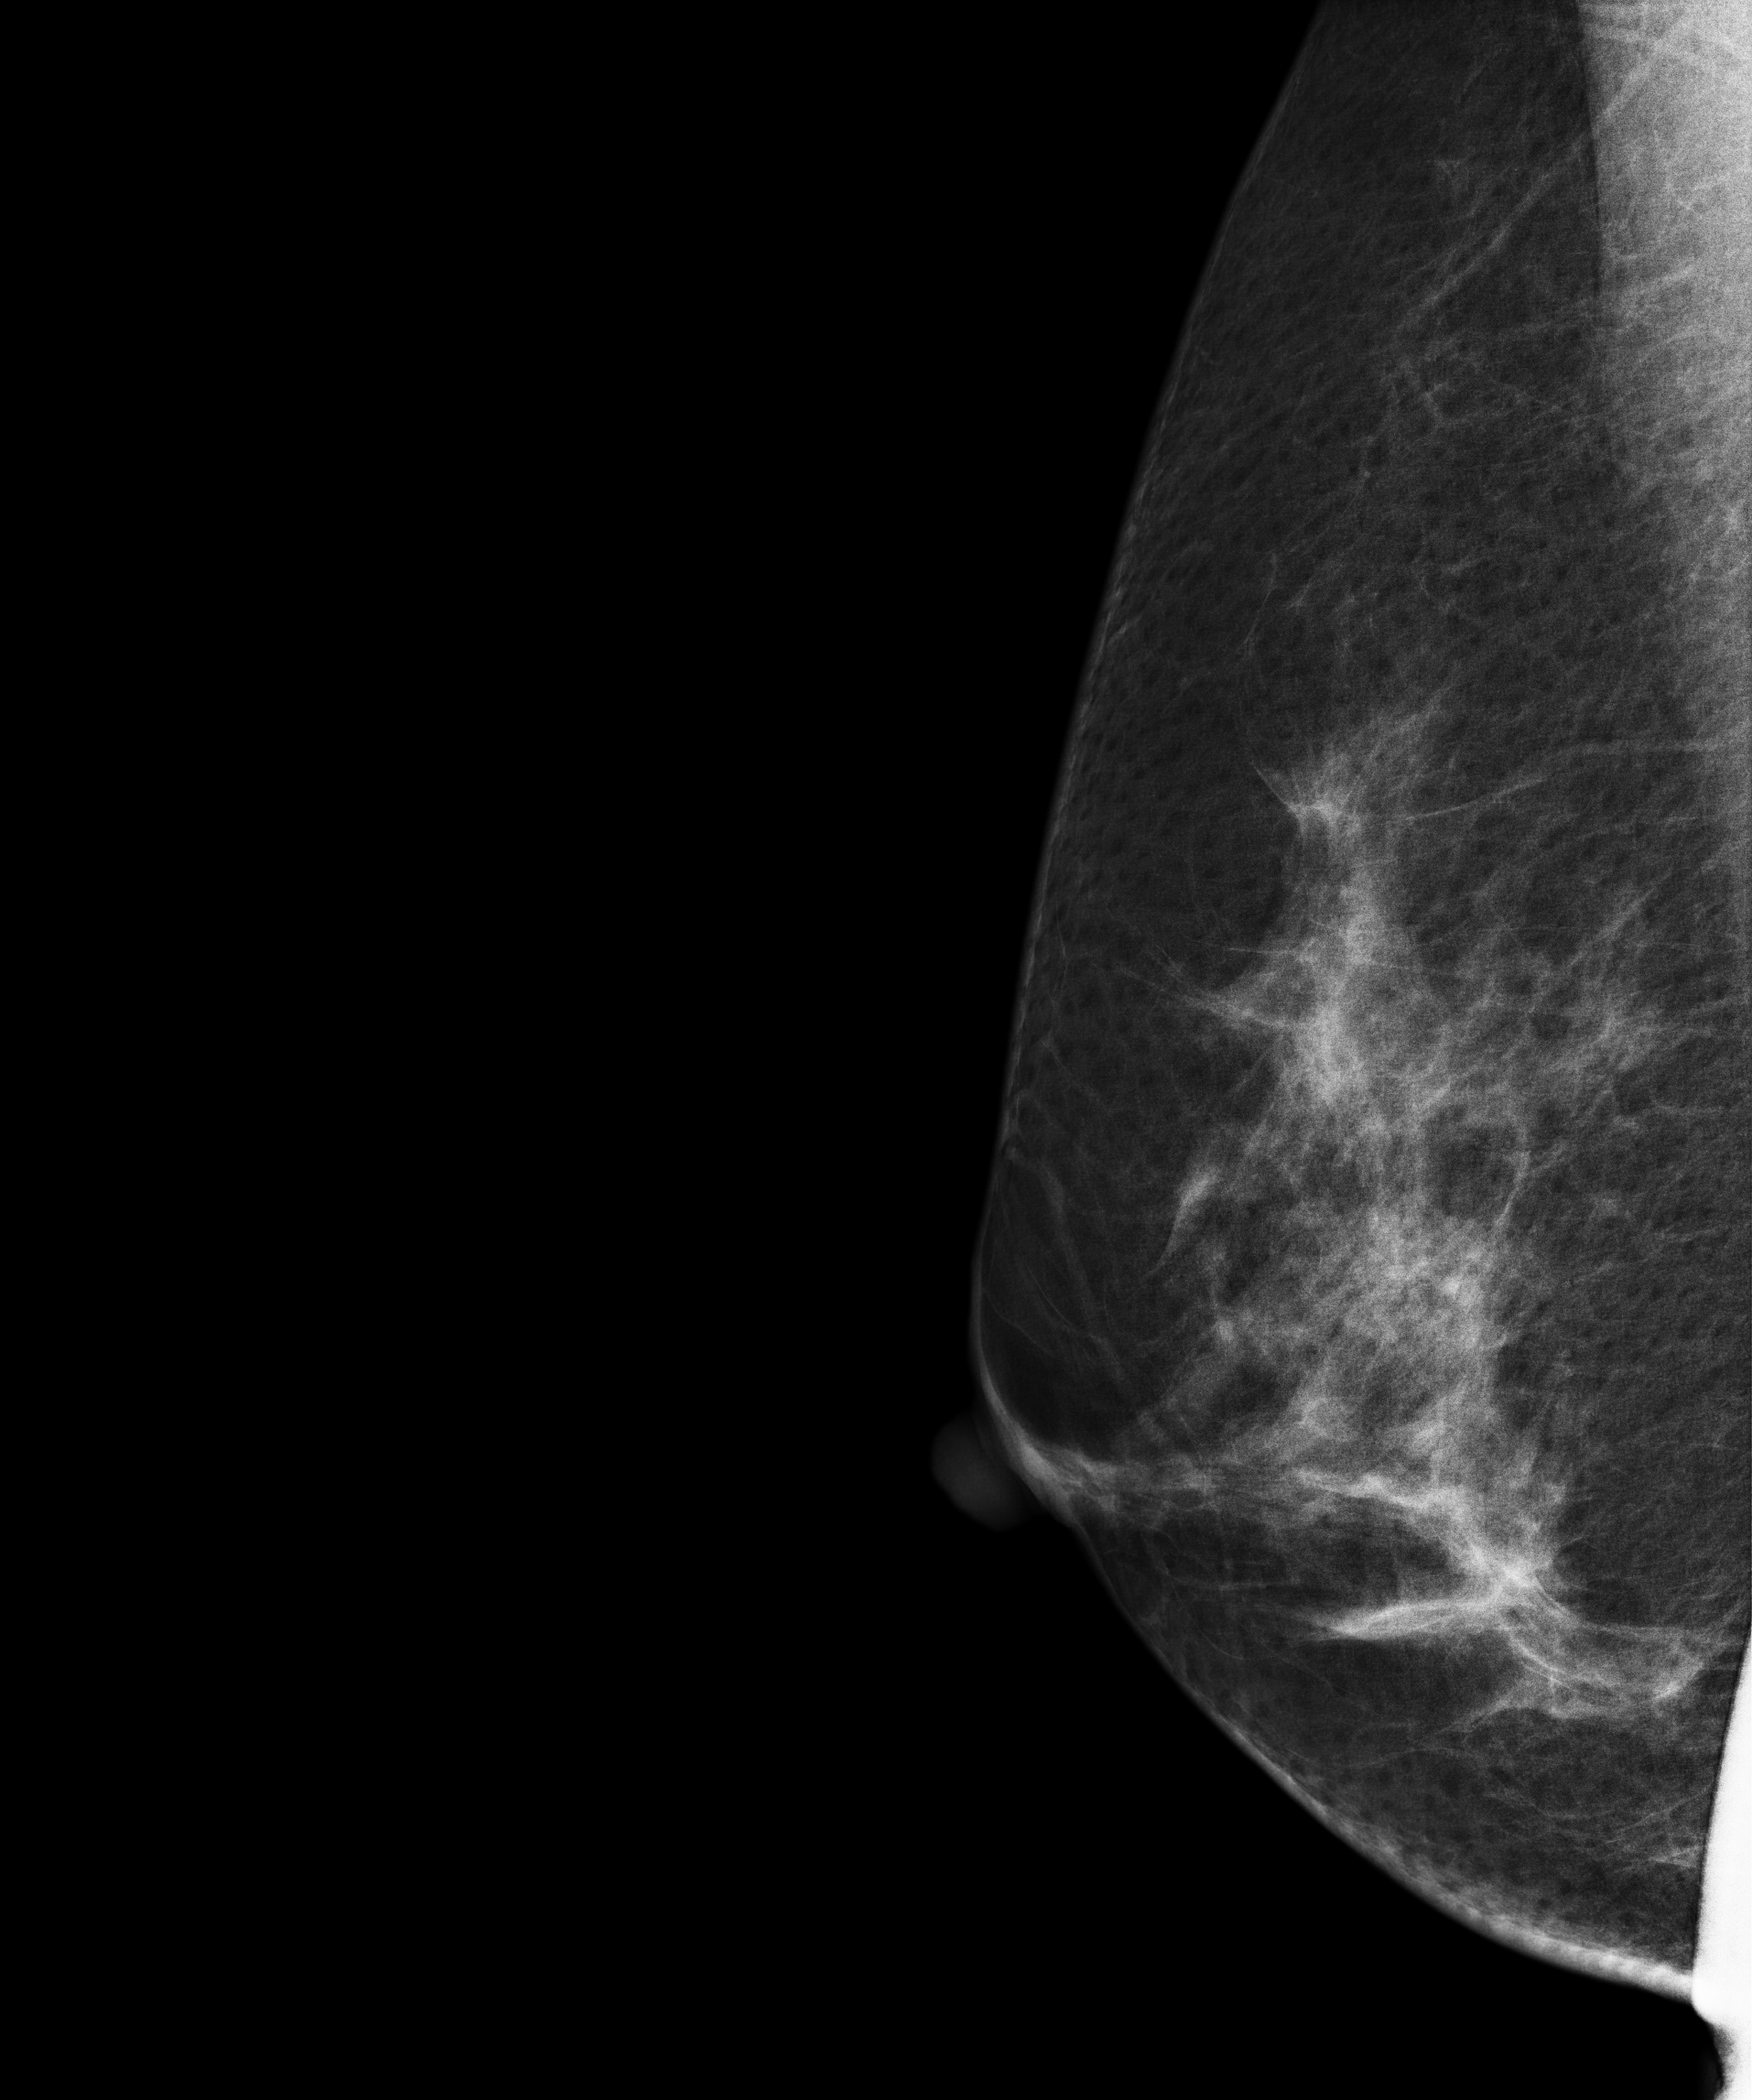
Digital mammography. Right breast, MLO projection. Patient age 52.
Contralateral breast — no documented abnormality on this side.